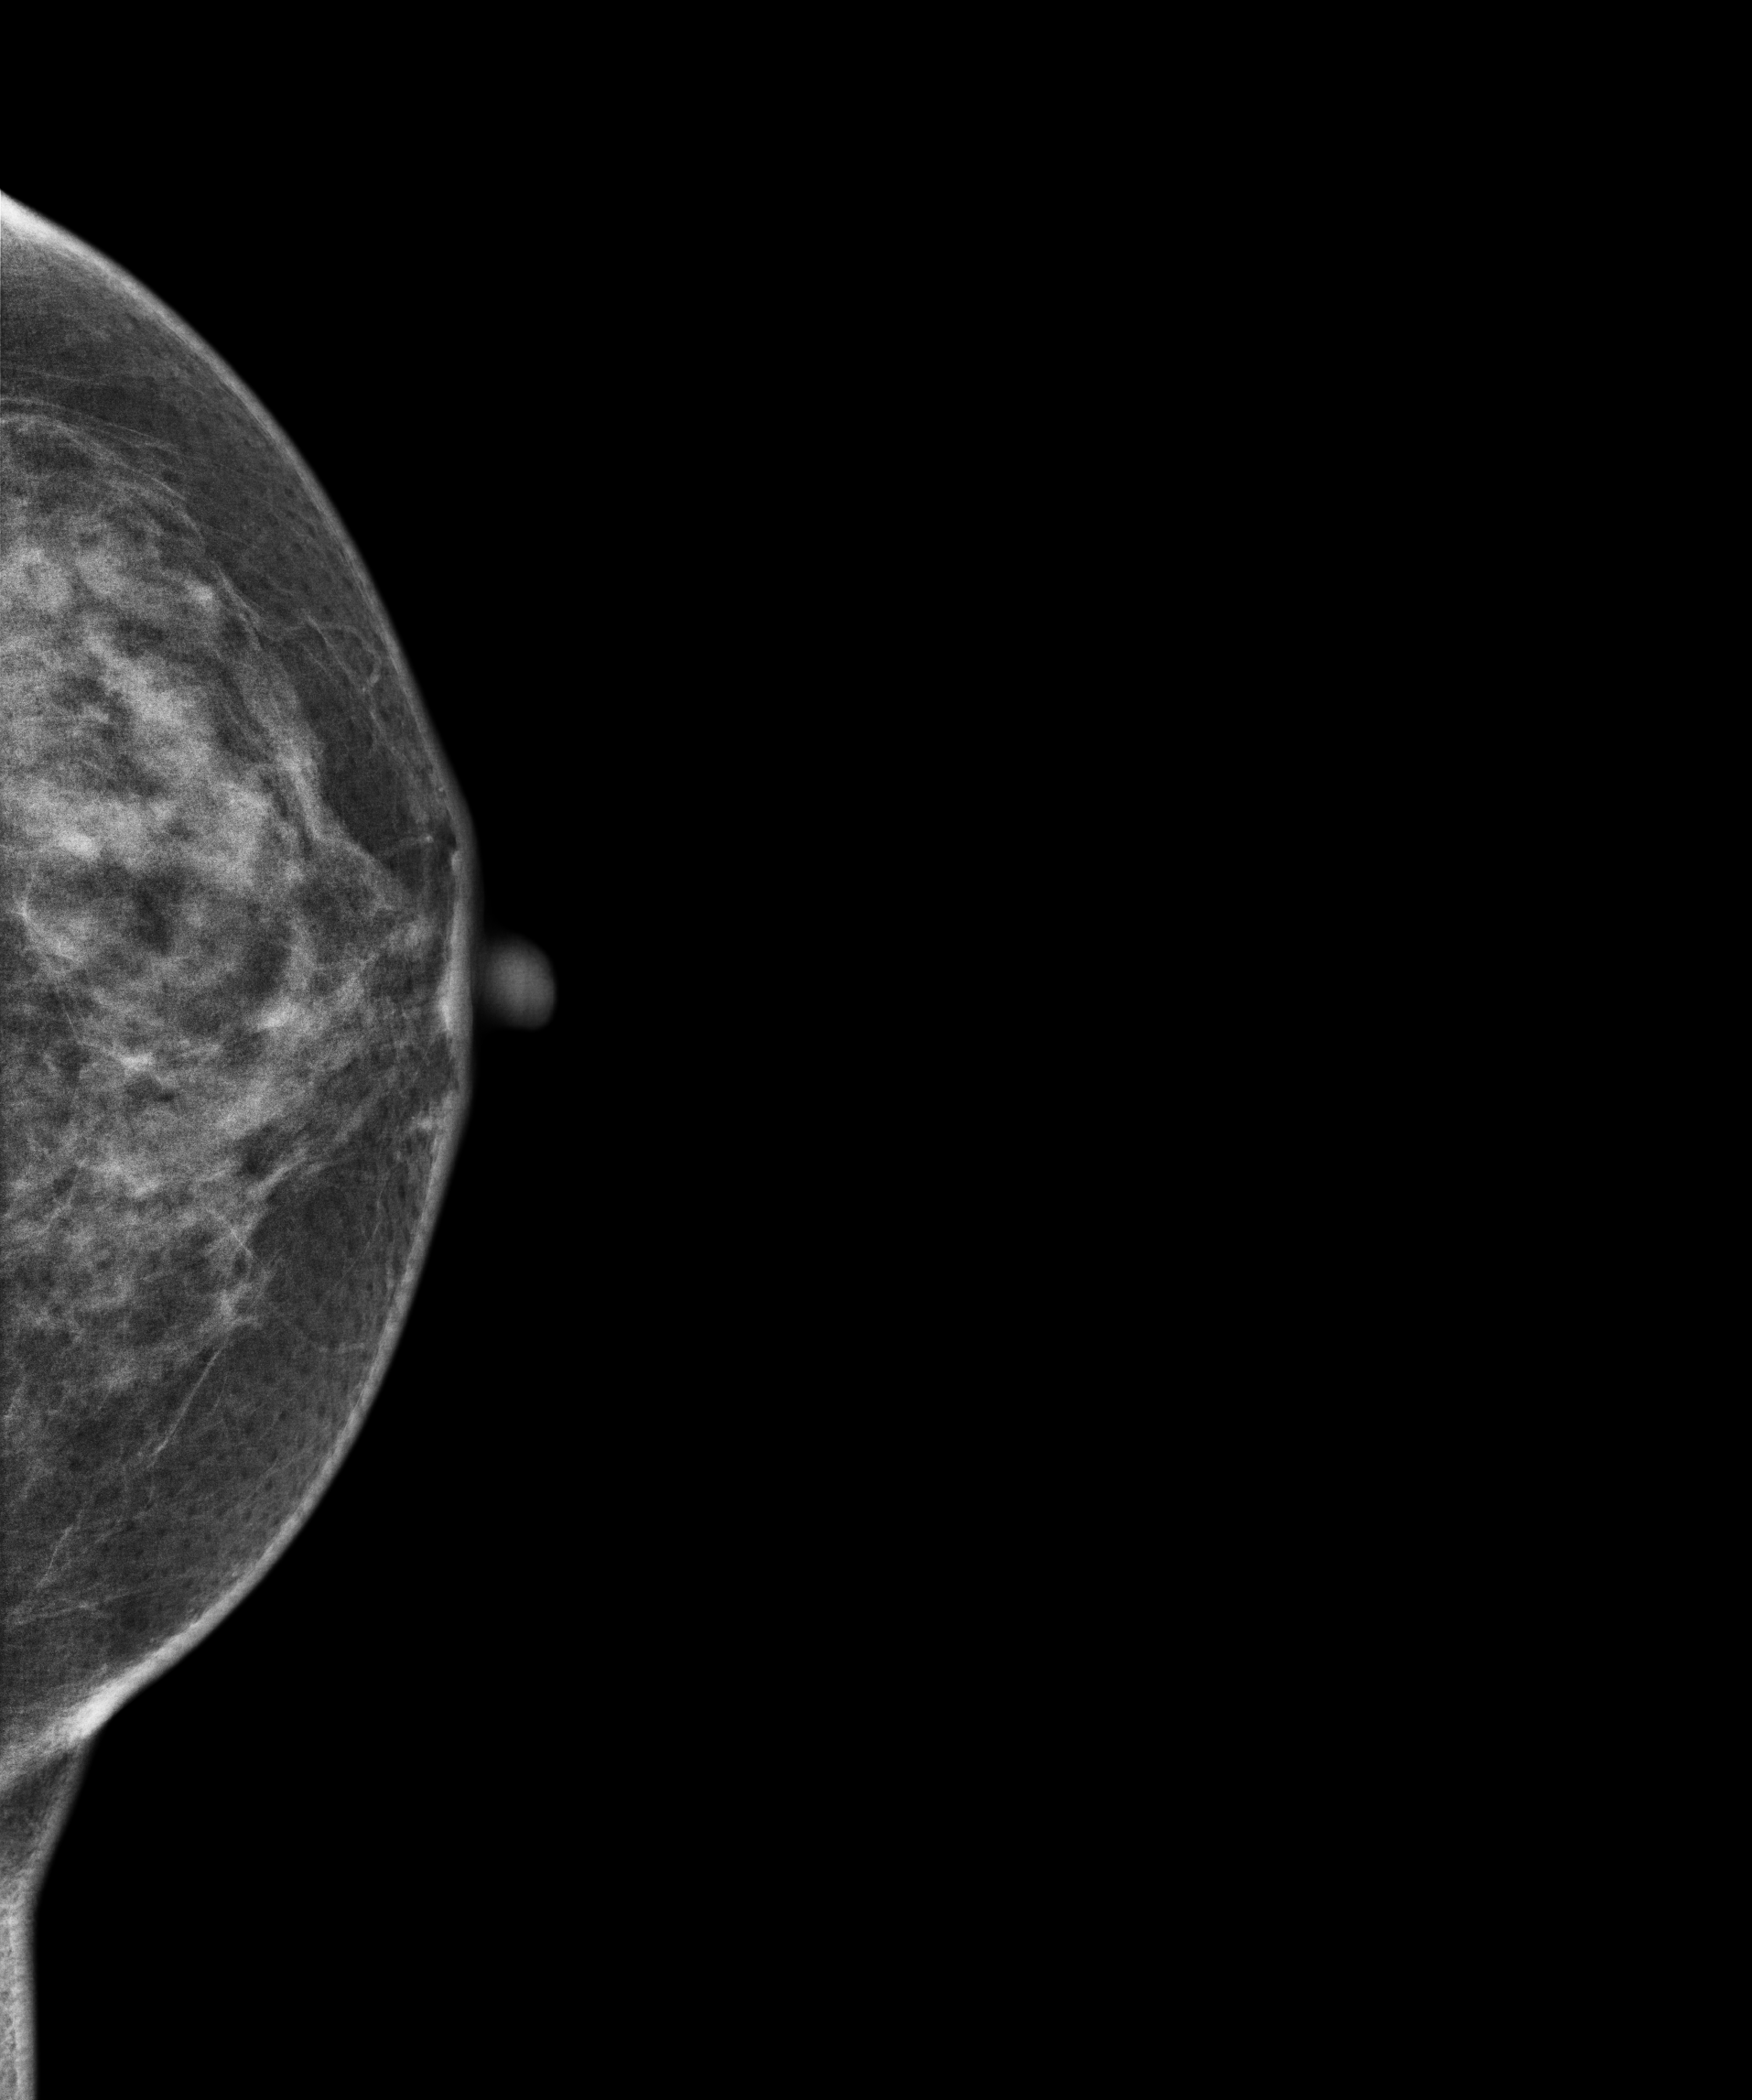
Mammogram, left breast, cranio-caudal view. Patient age 56.
Contralateral breast — no documented abnormality on this side.